Digital mammography. Left breast, medio-lateral oblique projection. Patient age 31.
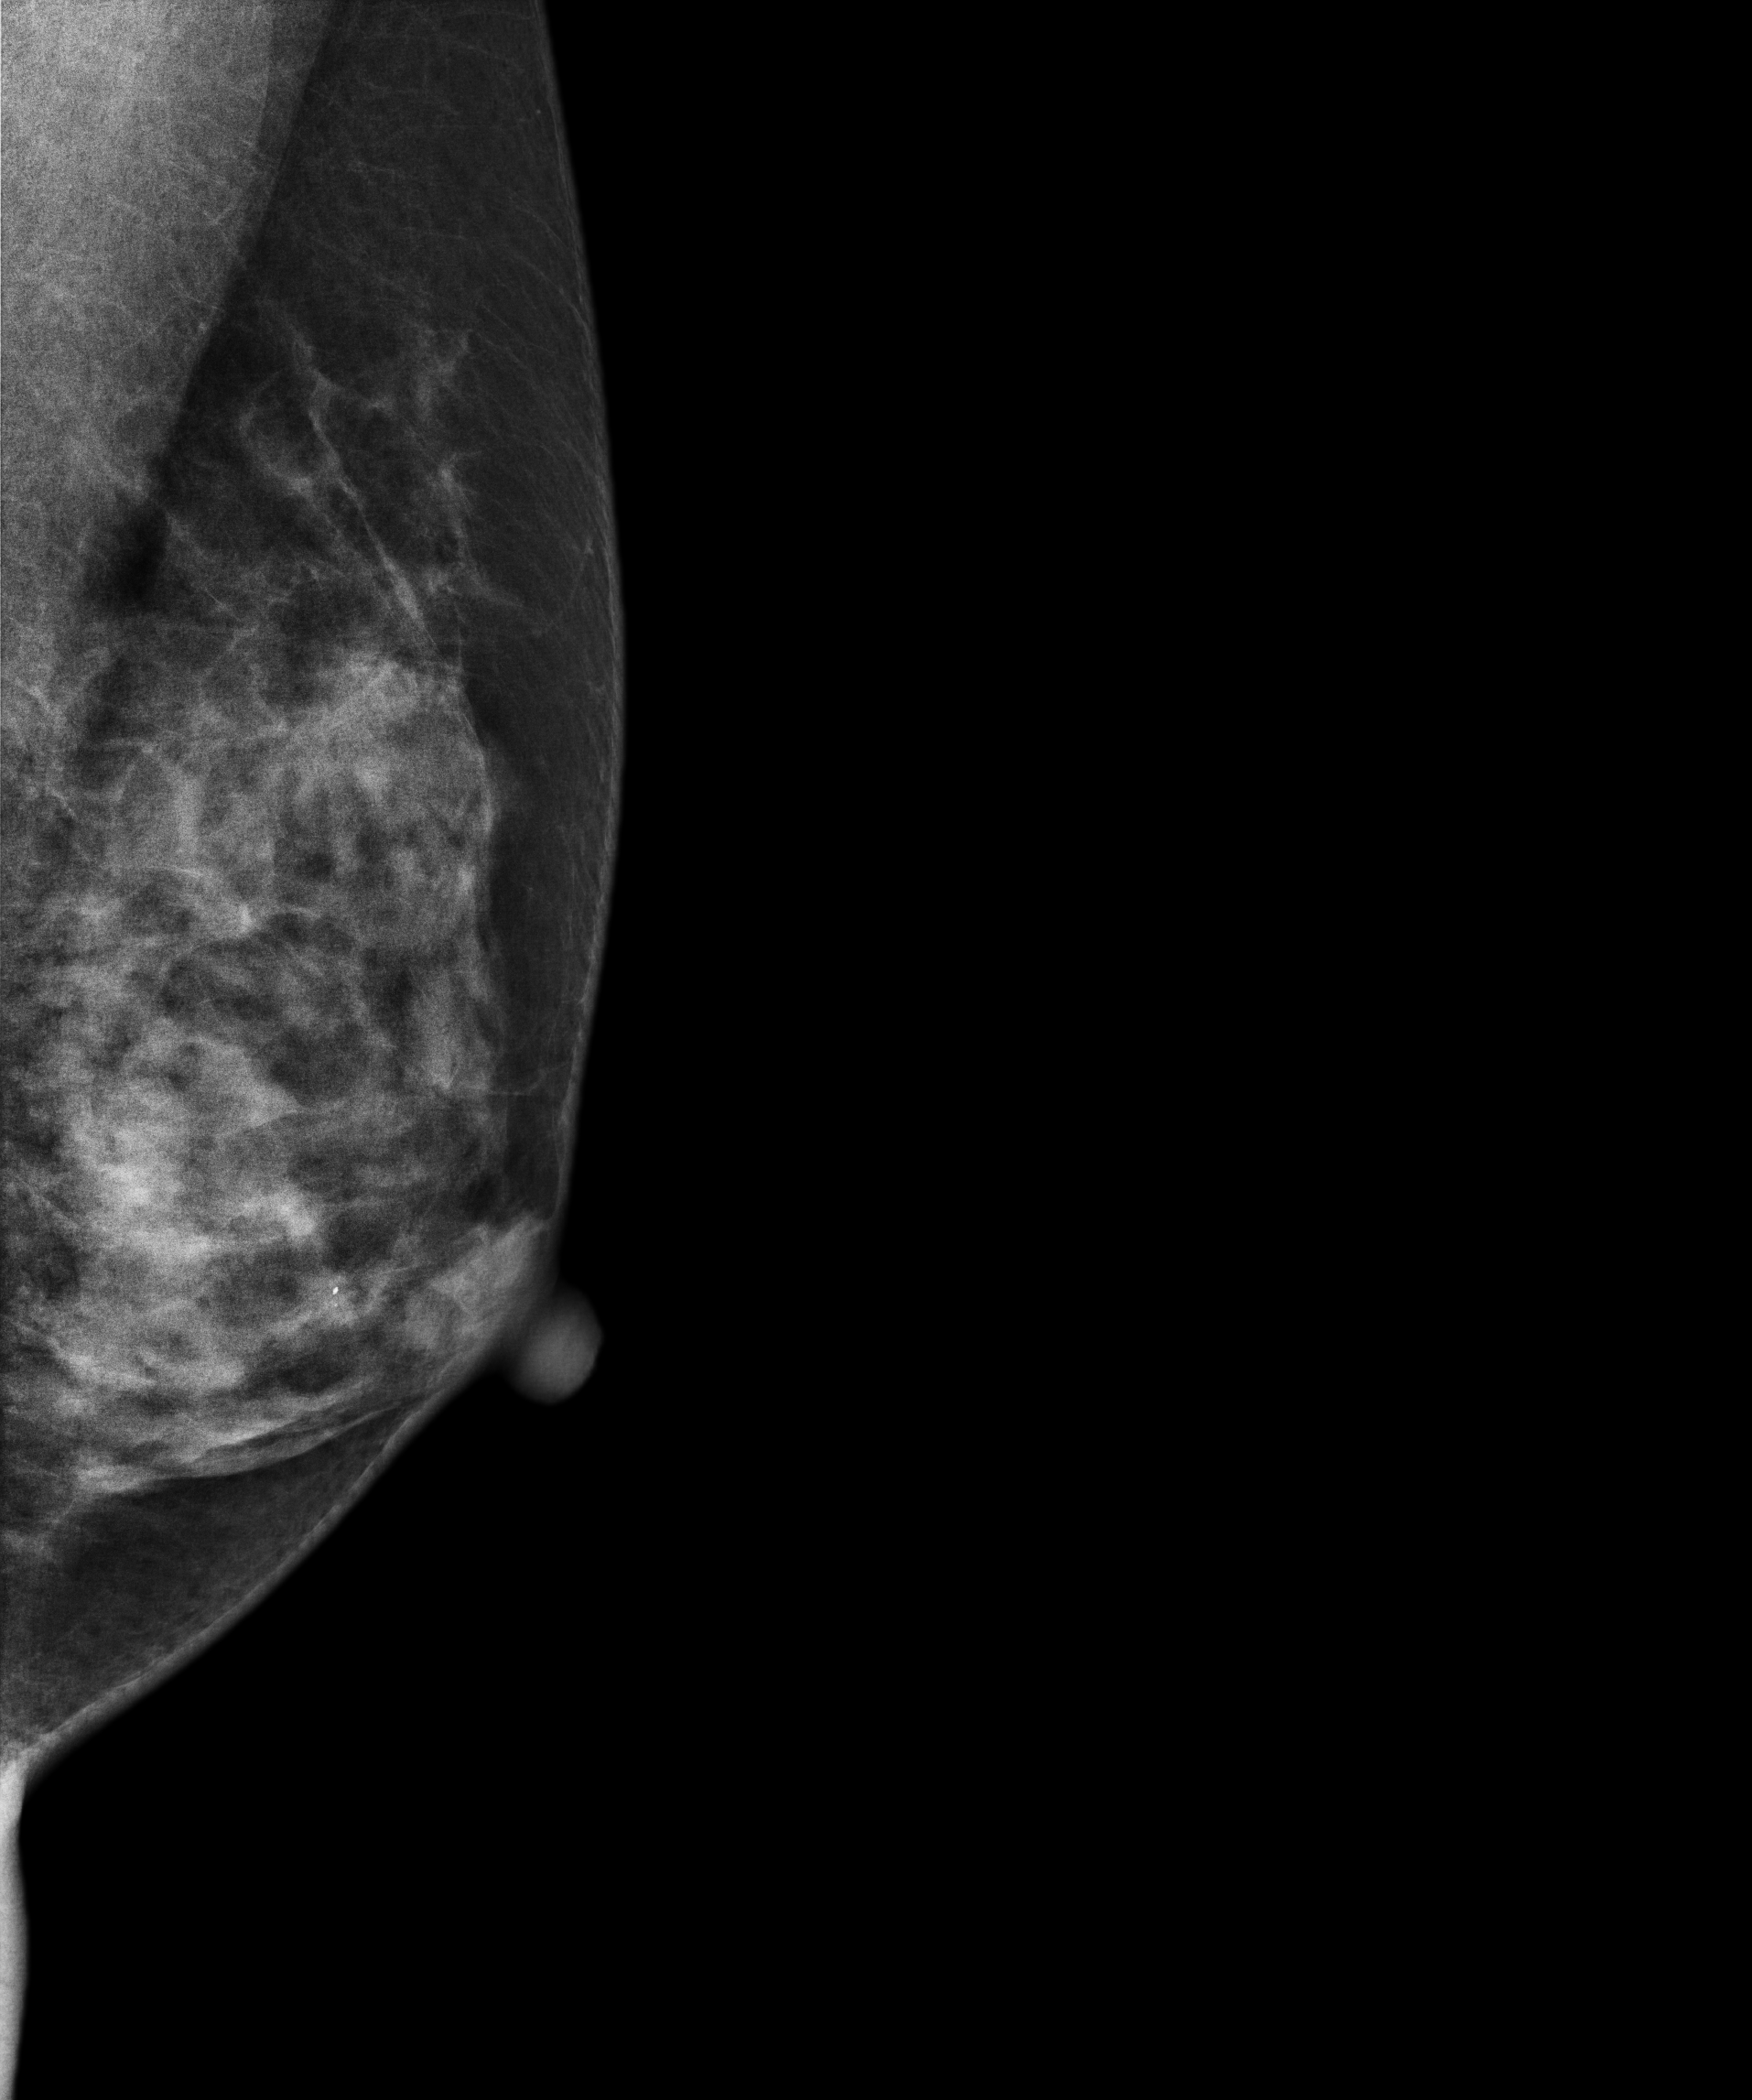
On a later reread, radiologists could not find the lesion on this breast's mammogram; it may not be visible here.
This breast has a mass, histologically confirmed malignant.